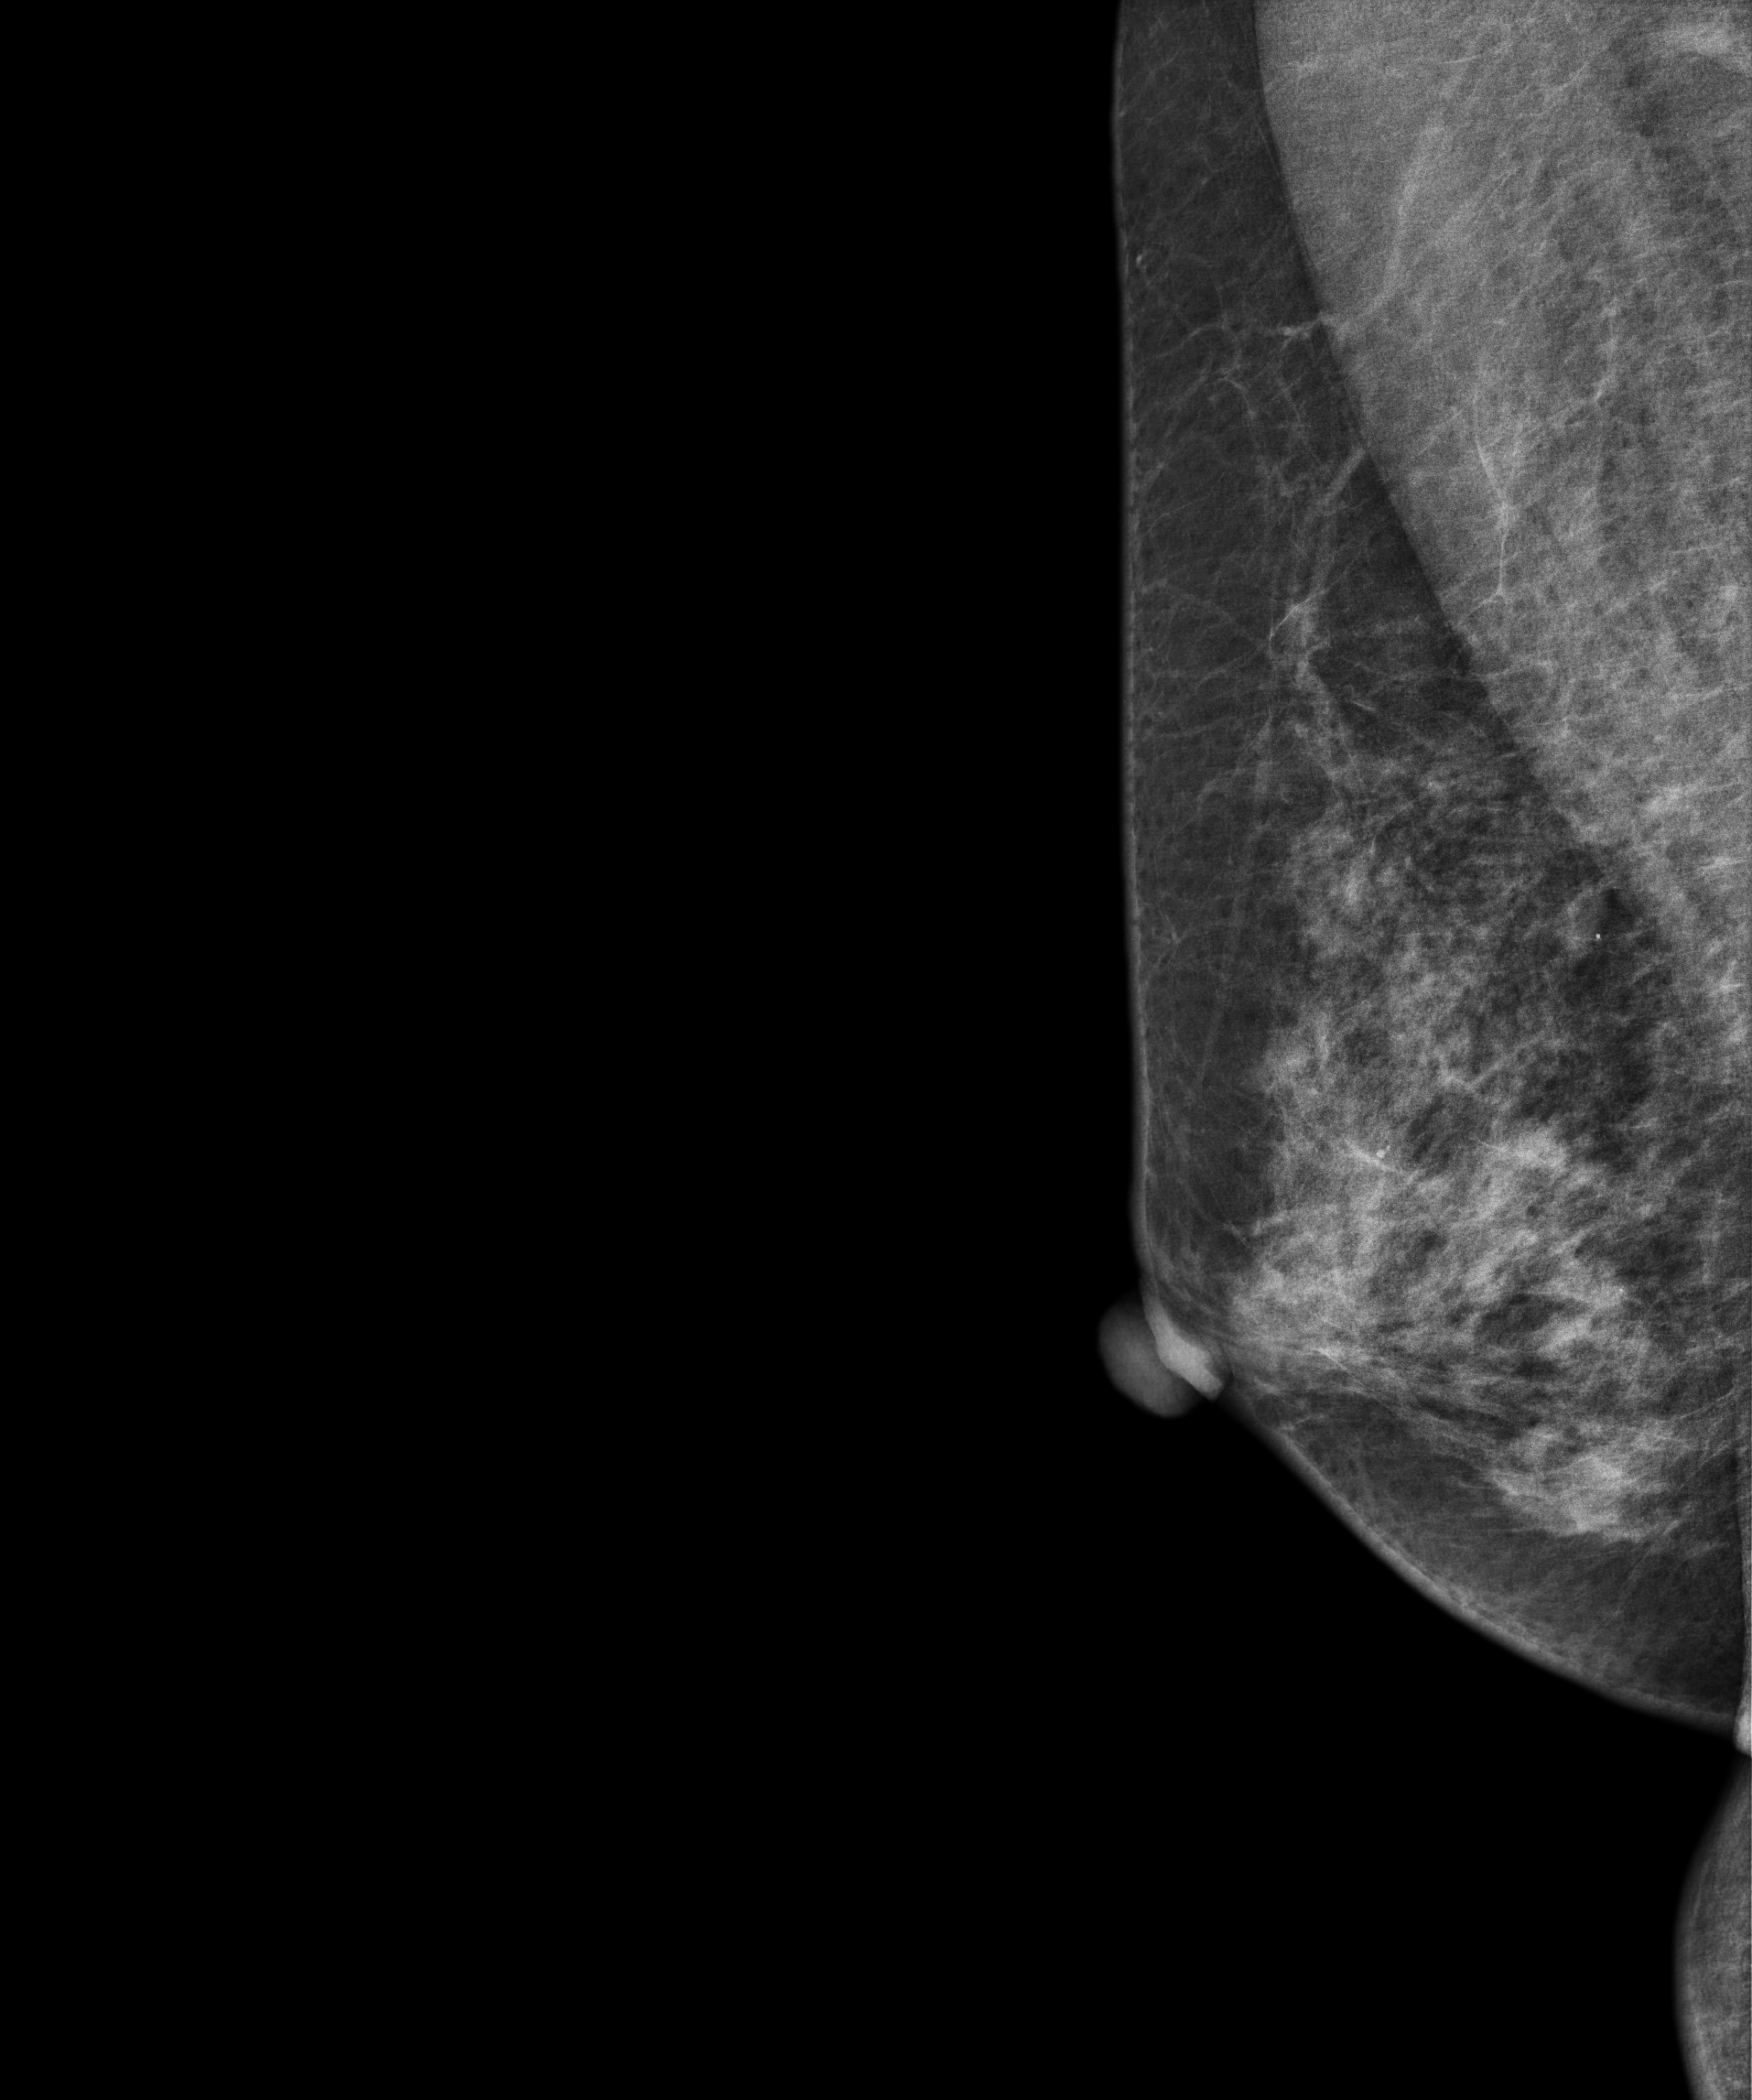
Medio-lateral oblique mammogram of the right breast. Patient age 53.
Contralateral breast — no documented abnormality on this side.